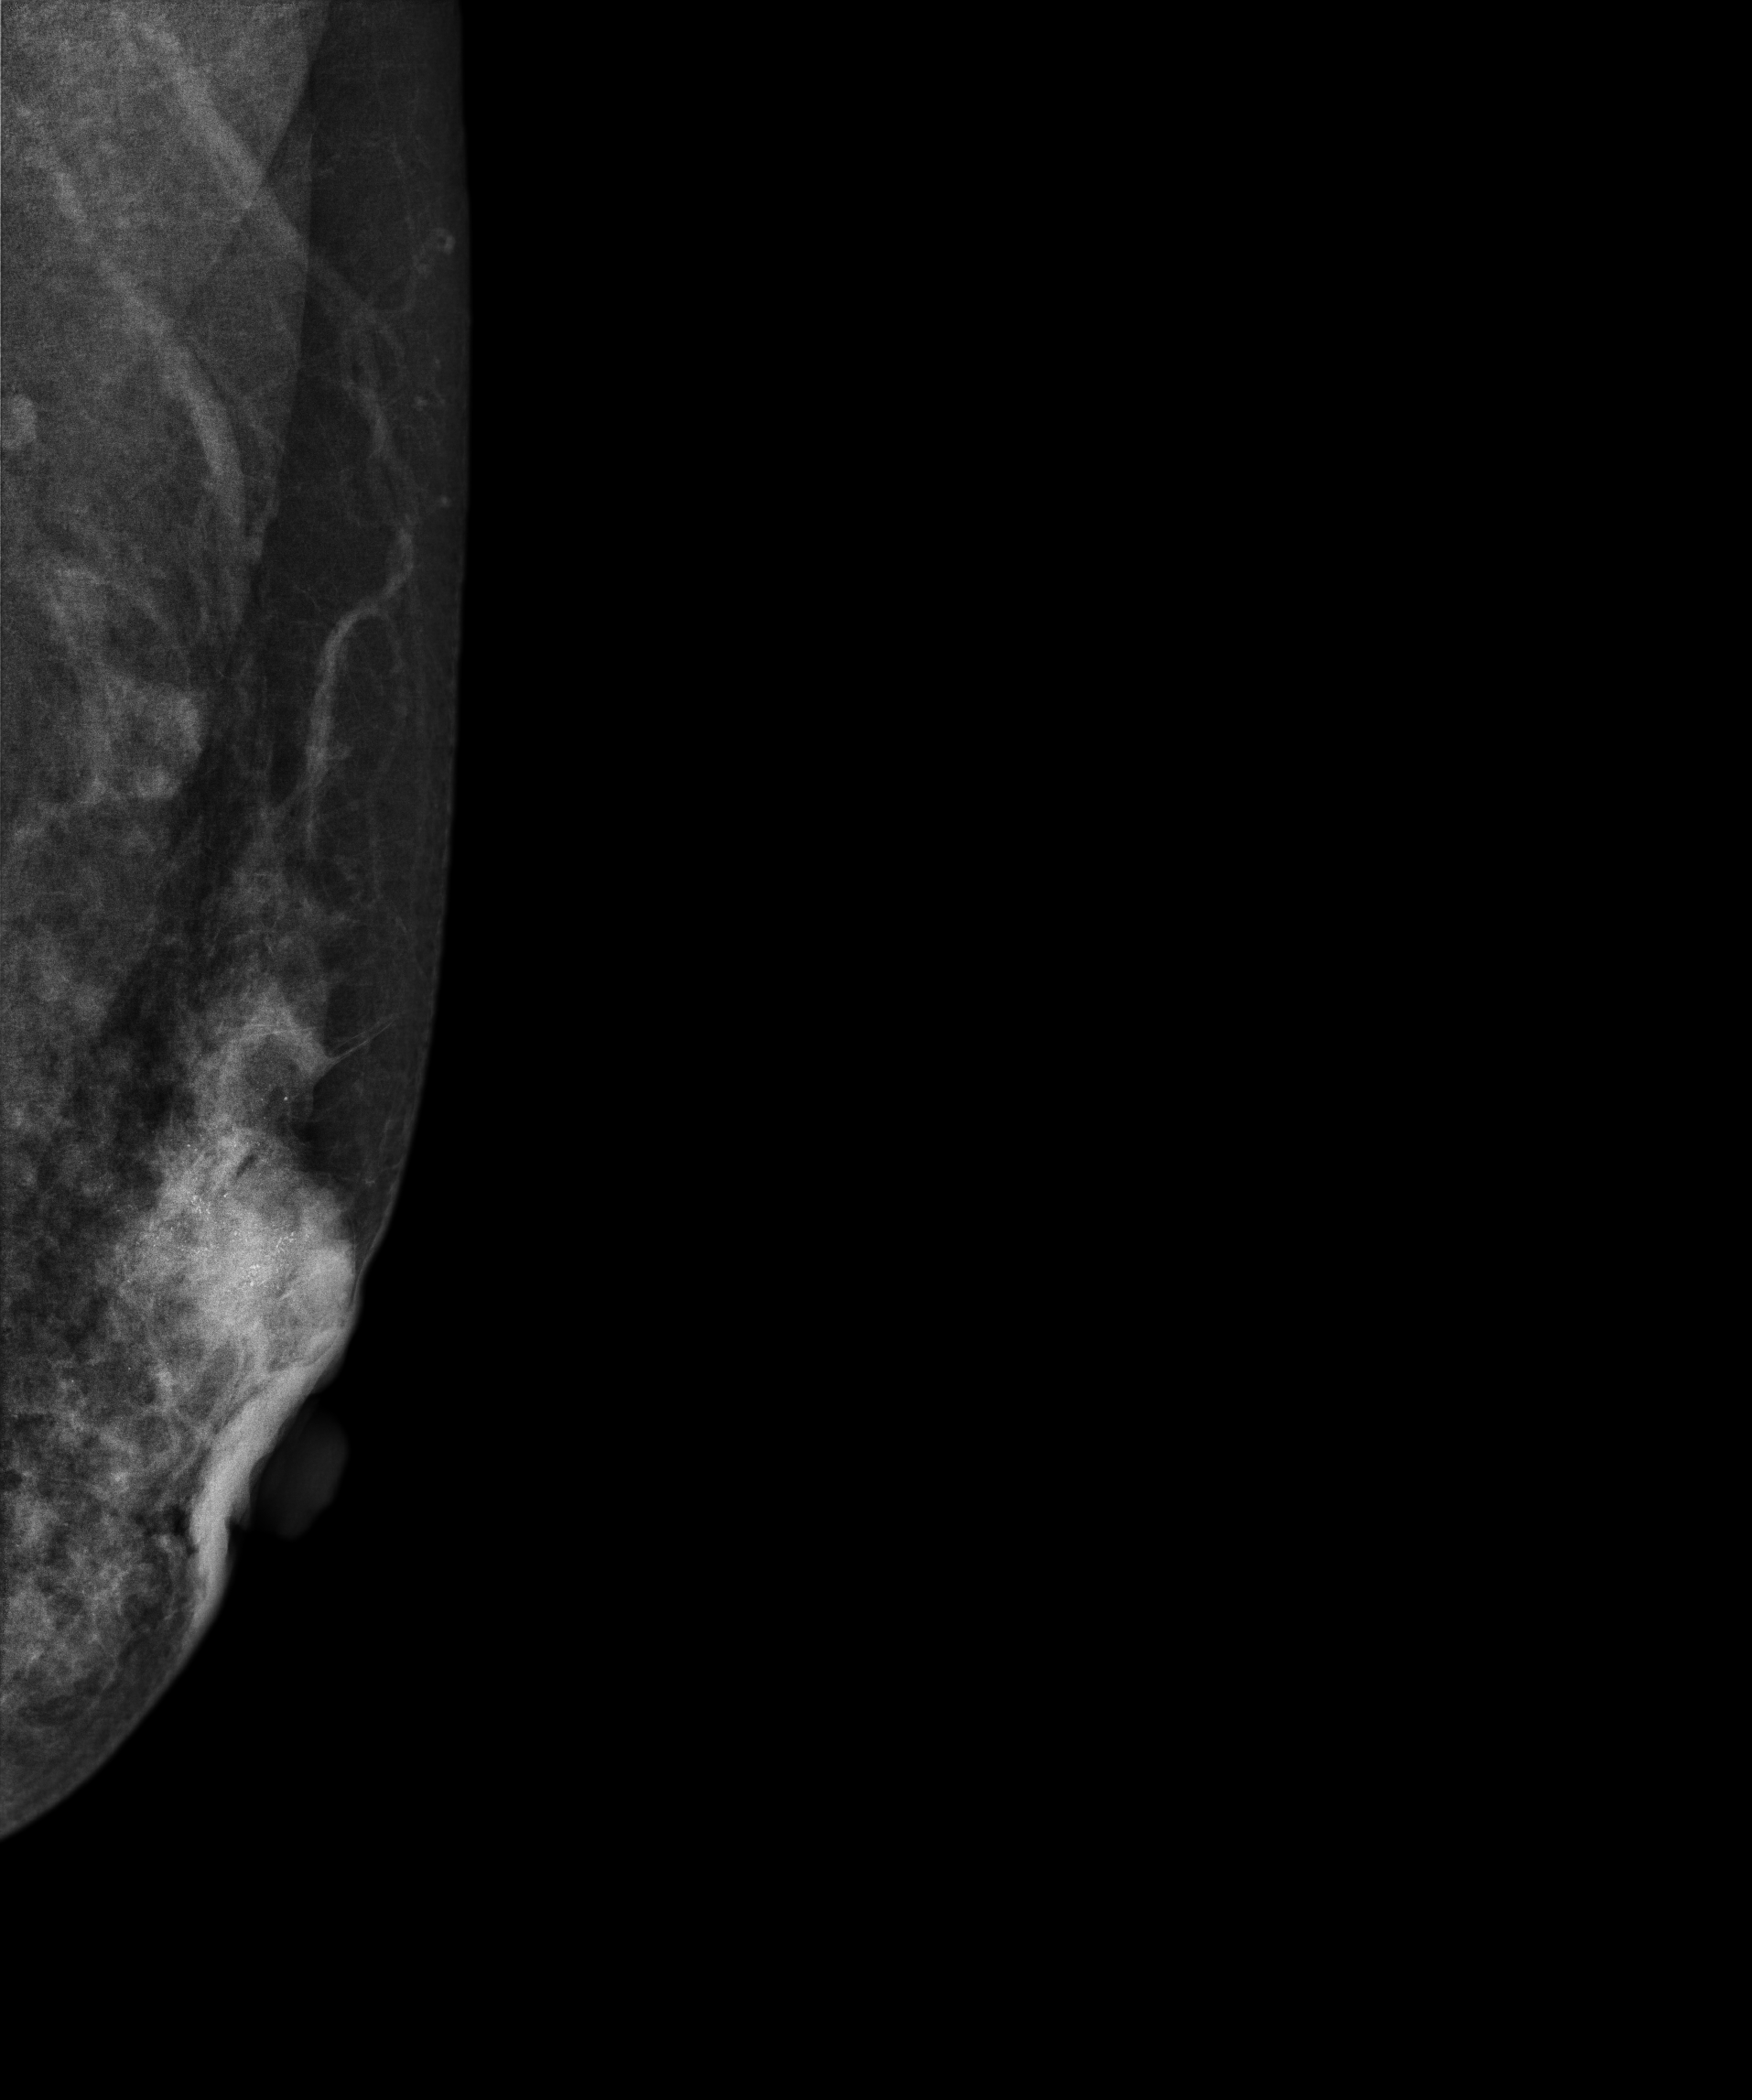
Mammogram, left breast, medio-lateral oblique view. Patient age 36.
This breast has a mass and calcifications, pathology-confirmed malignant.